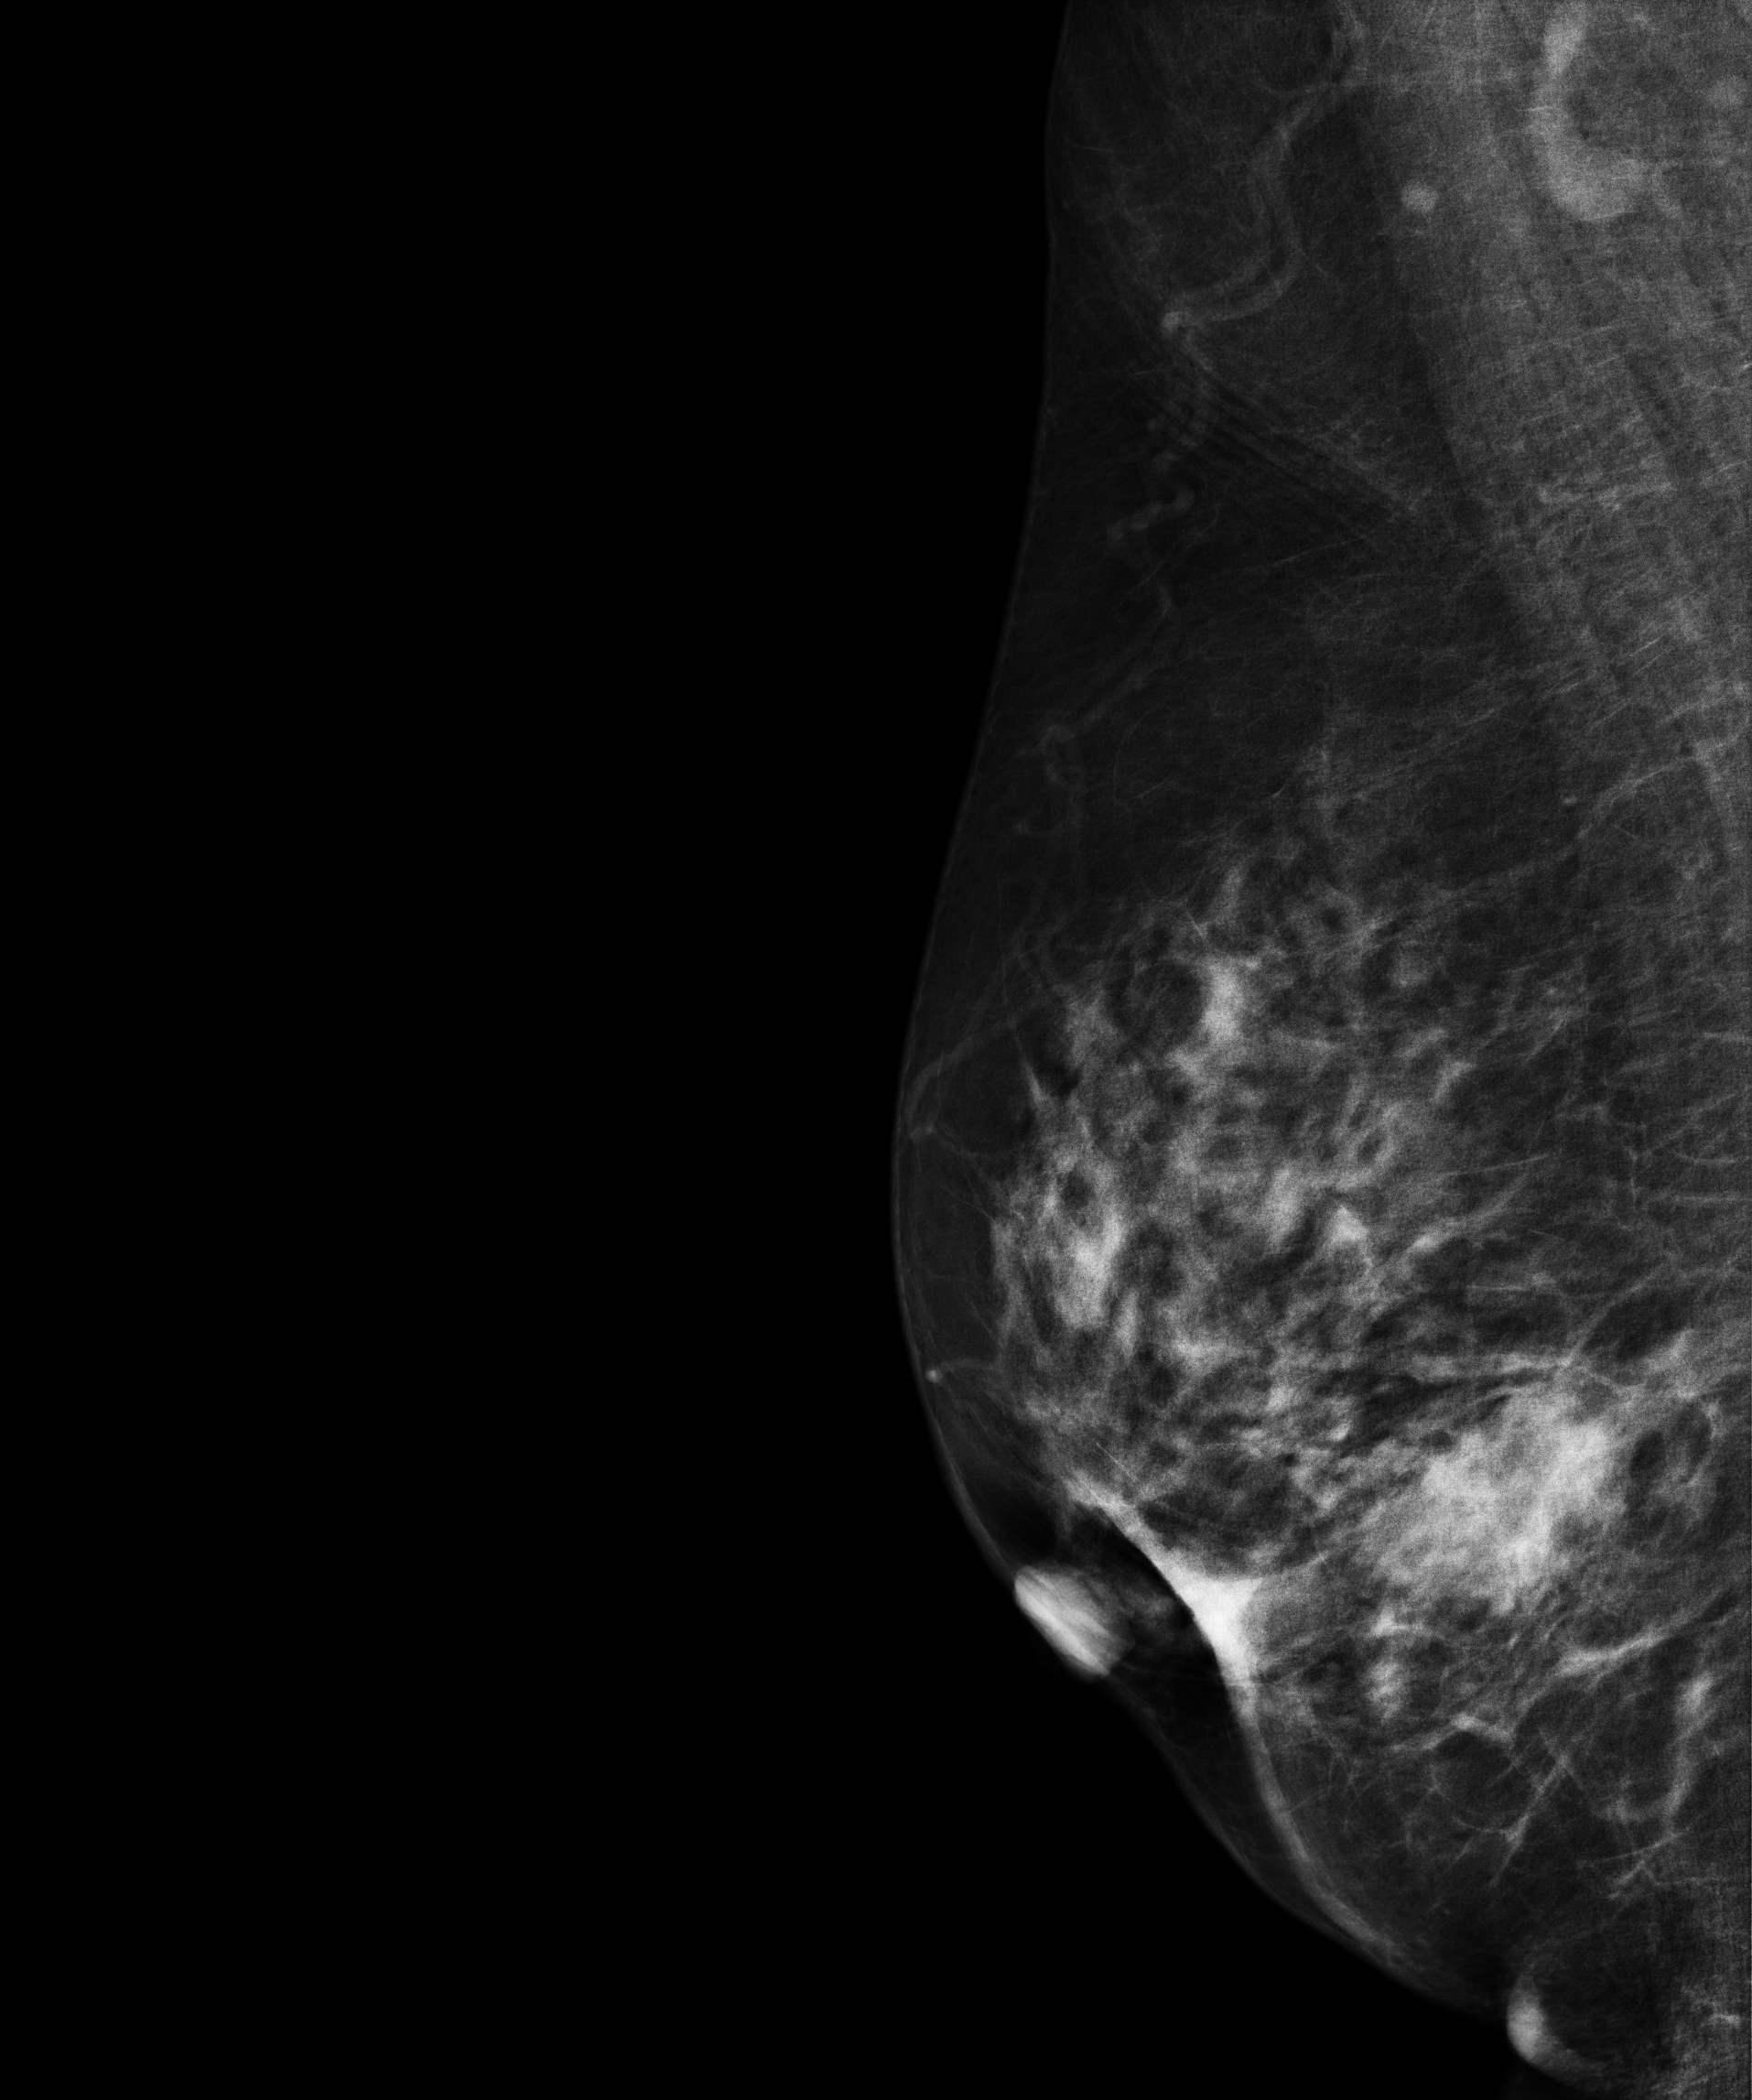
MLO mammogram of the right breast. Patient age 68.
This breast has a mass, biopsy-proven malignant.